Left-breast mammogram, CC. 60-year-old patient.
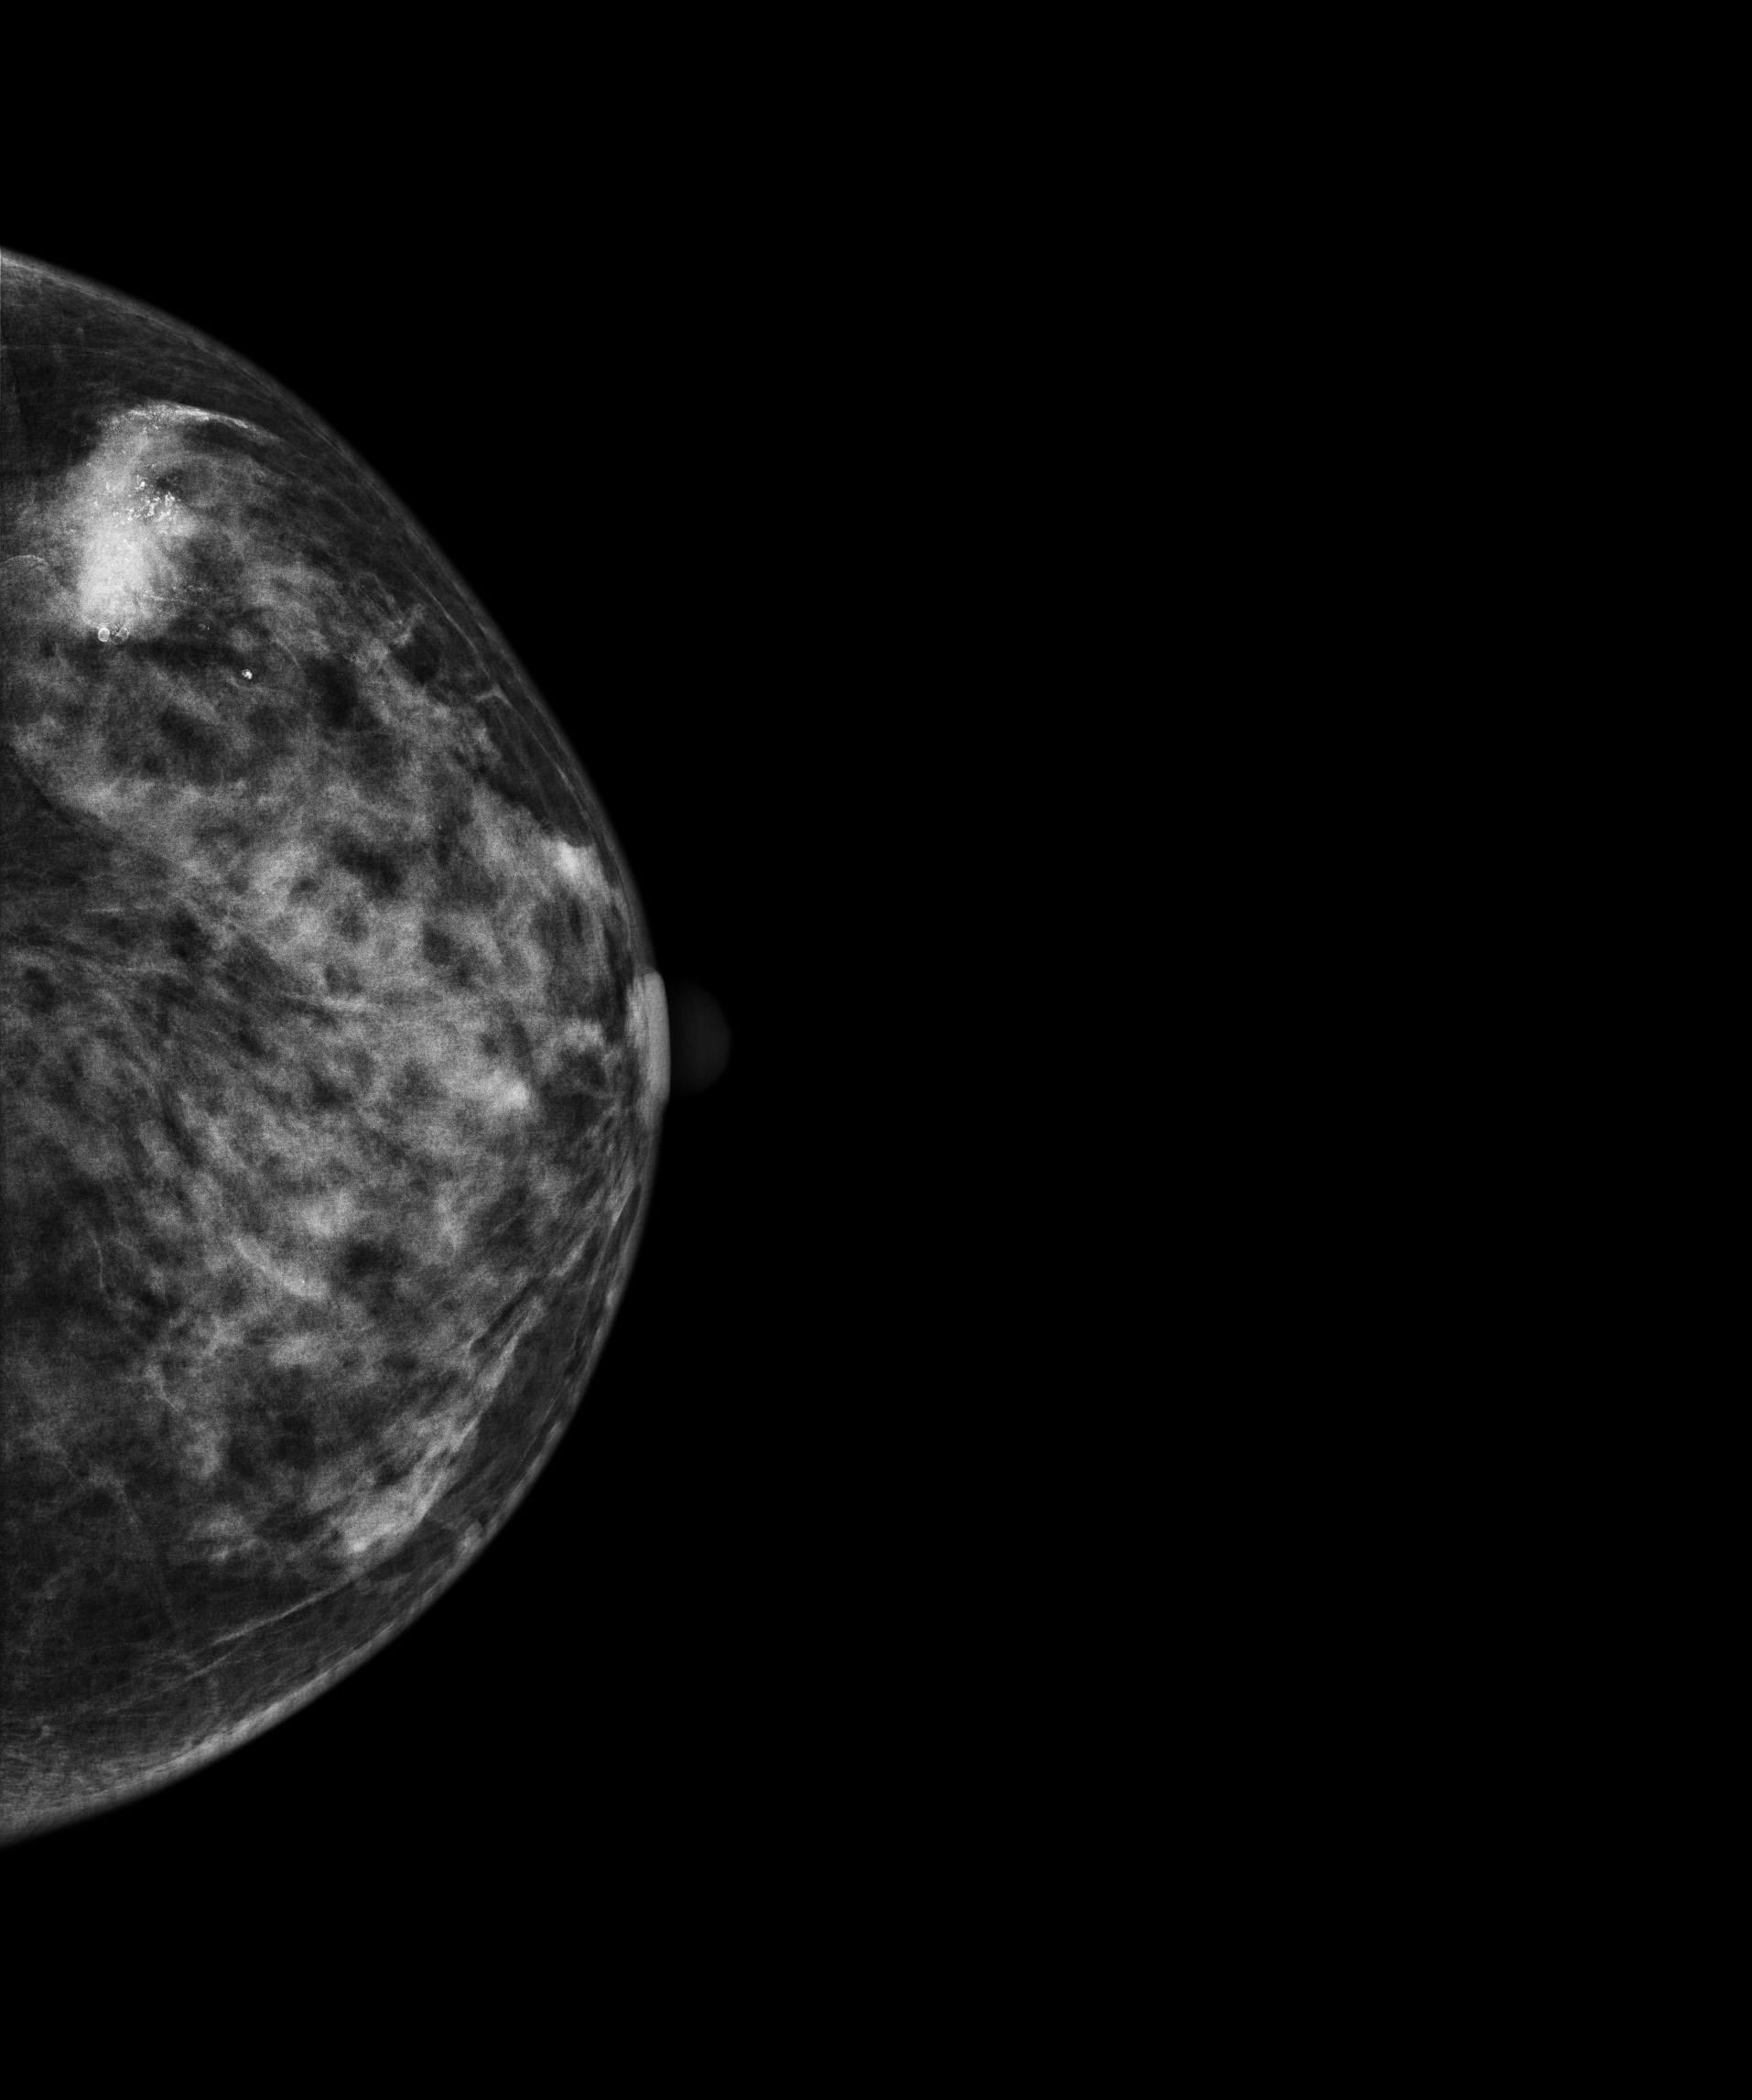
This breast has a mass and calcifications, biopsy-proven malignant. Molecular subtype: luminal A.